Mammogram, left breast, medio-lateral oblique view. 36-year-old patient.
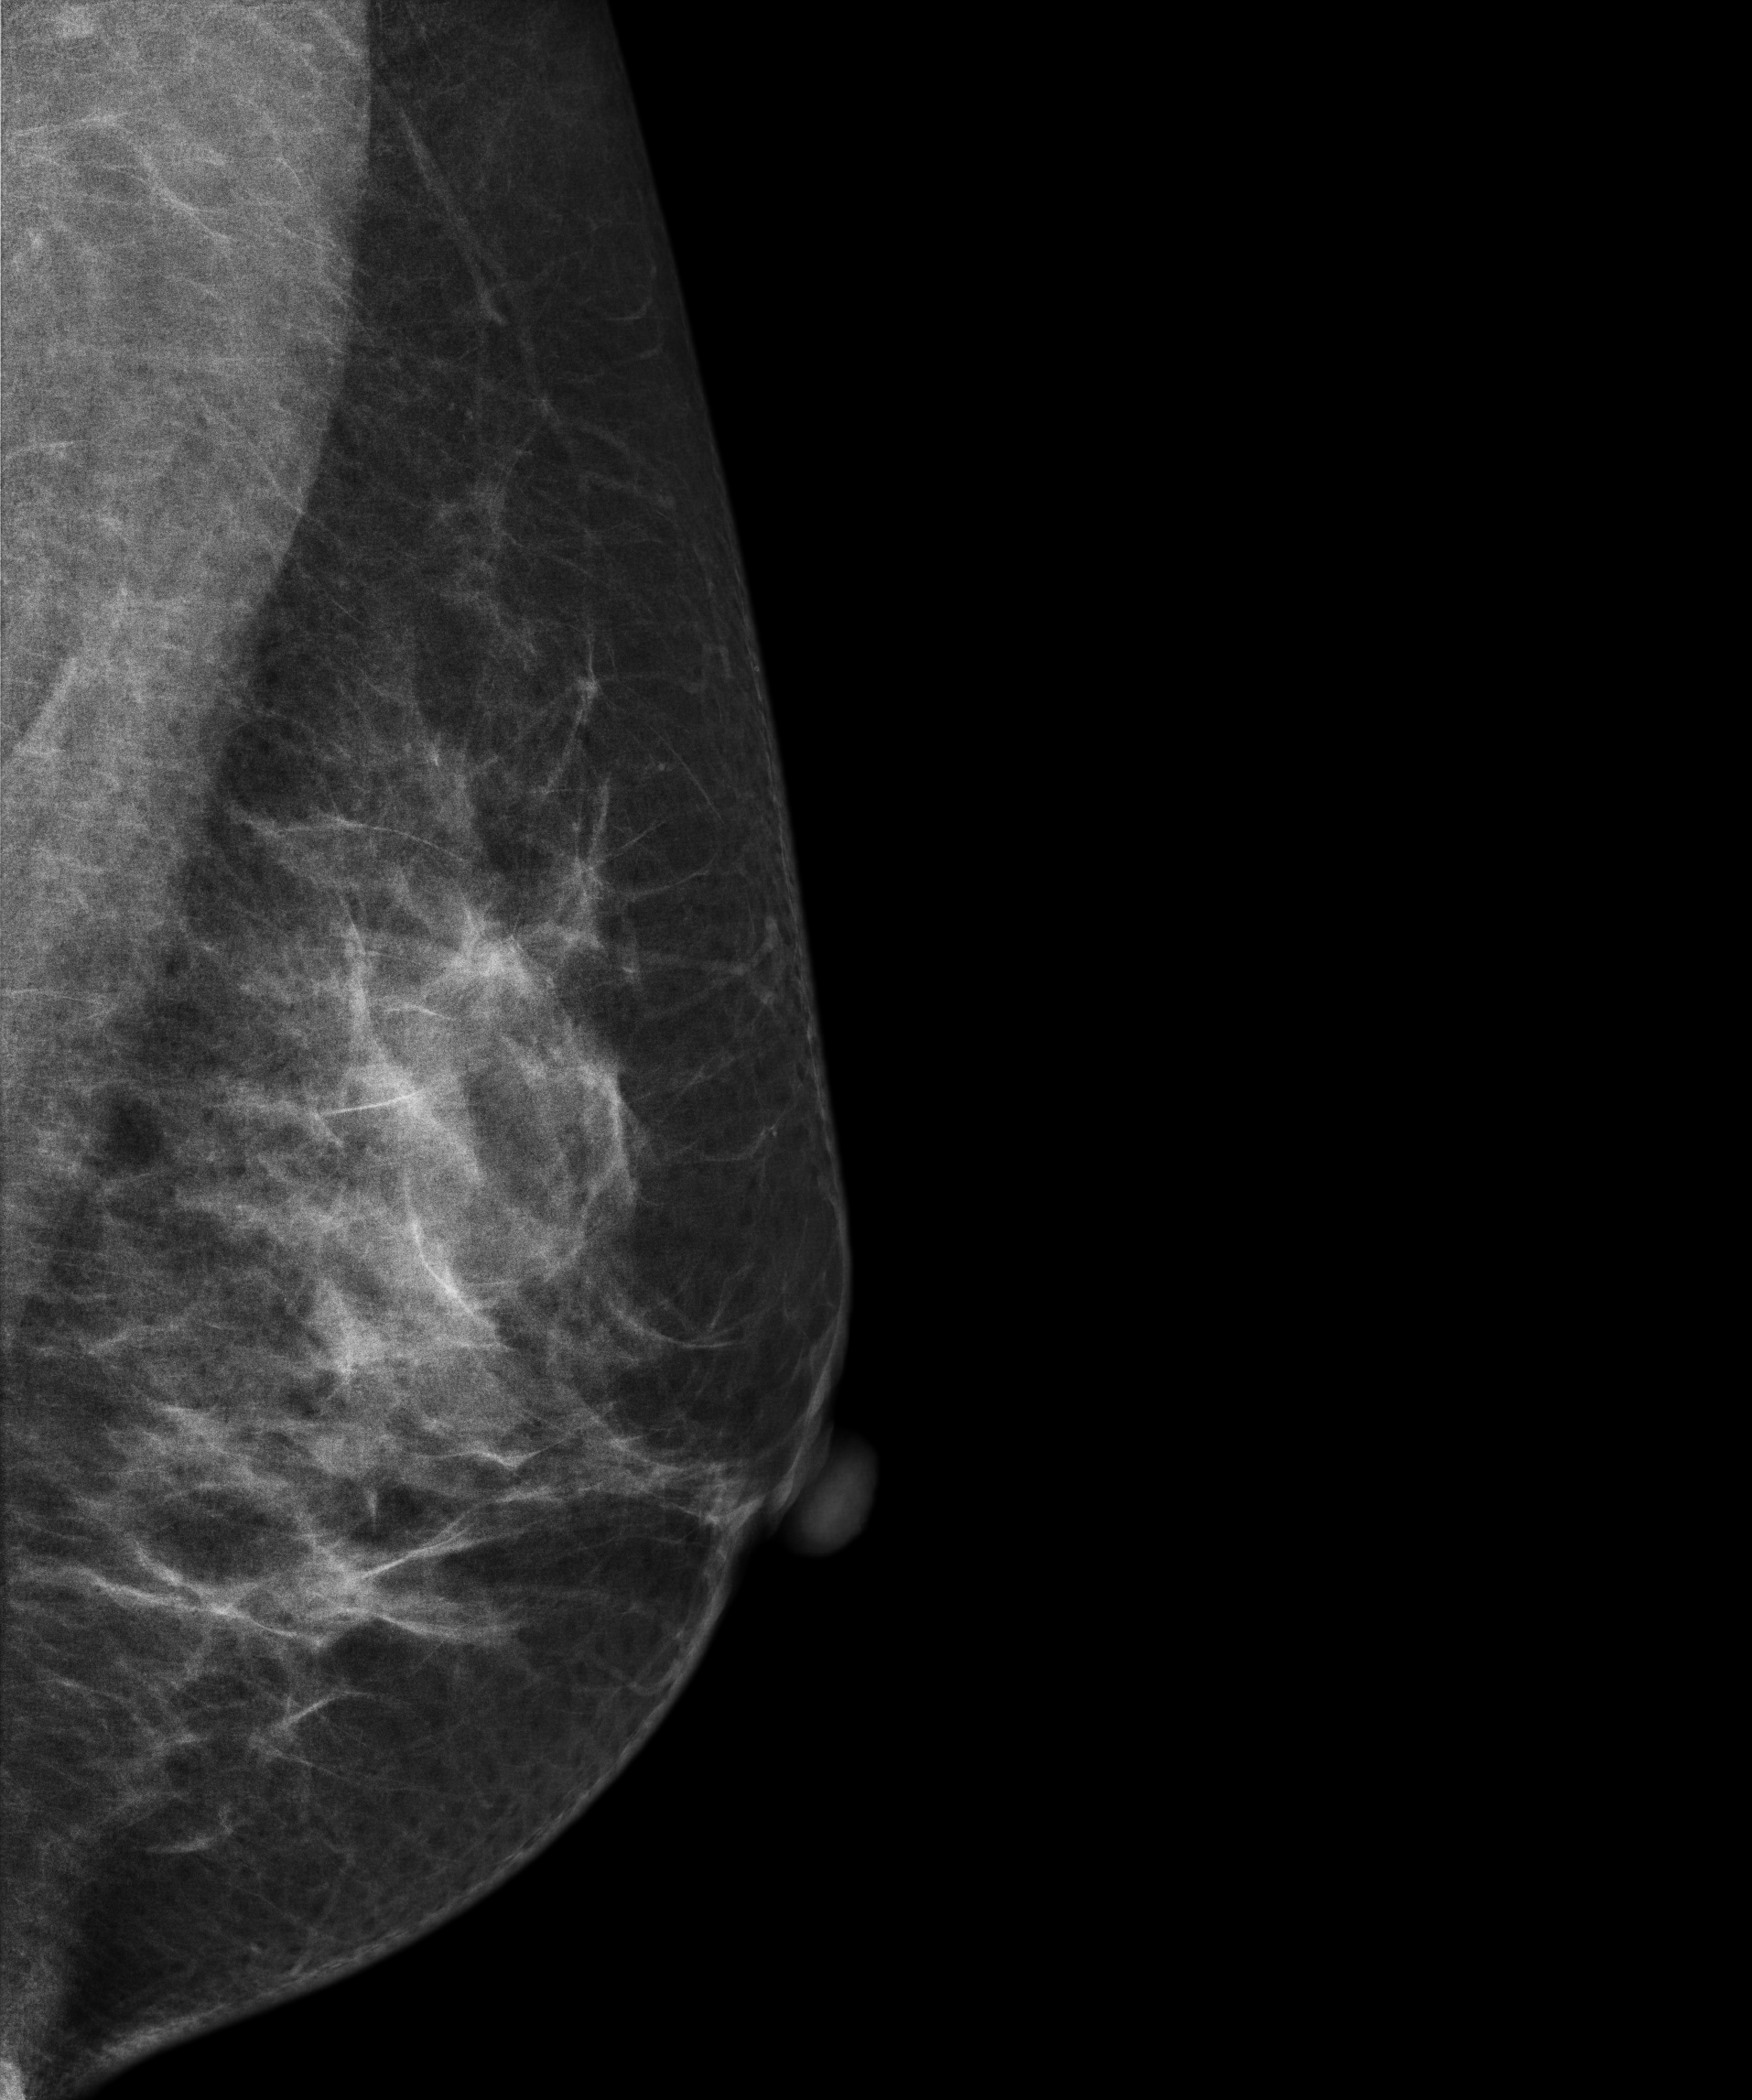
Contralateral breast — no documented abnormality on this side.